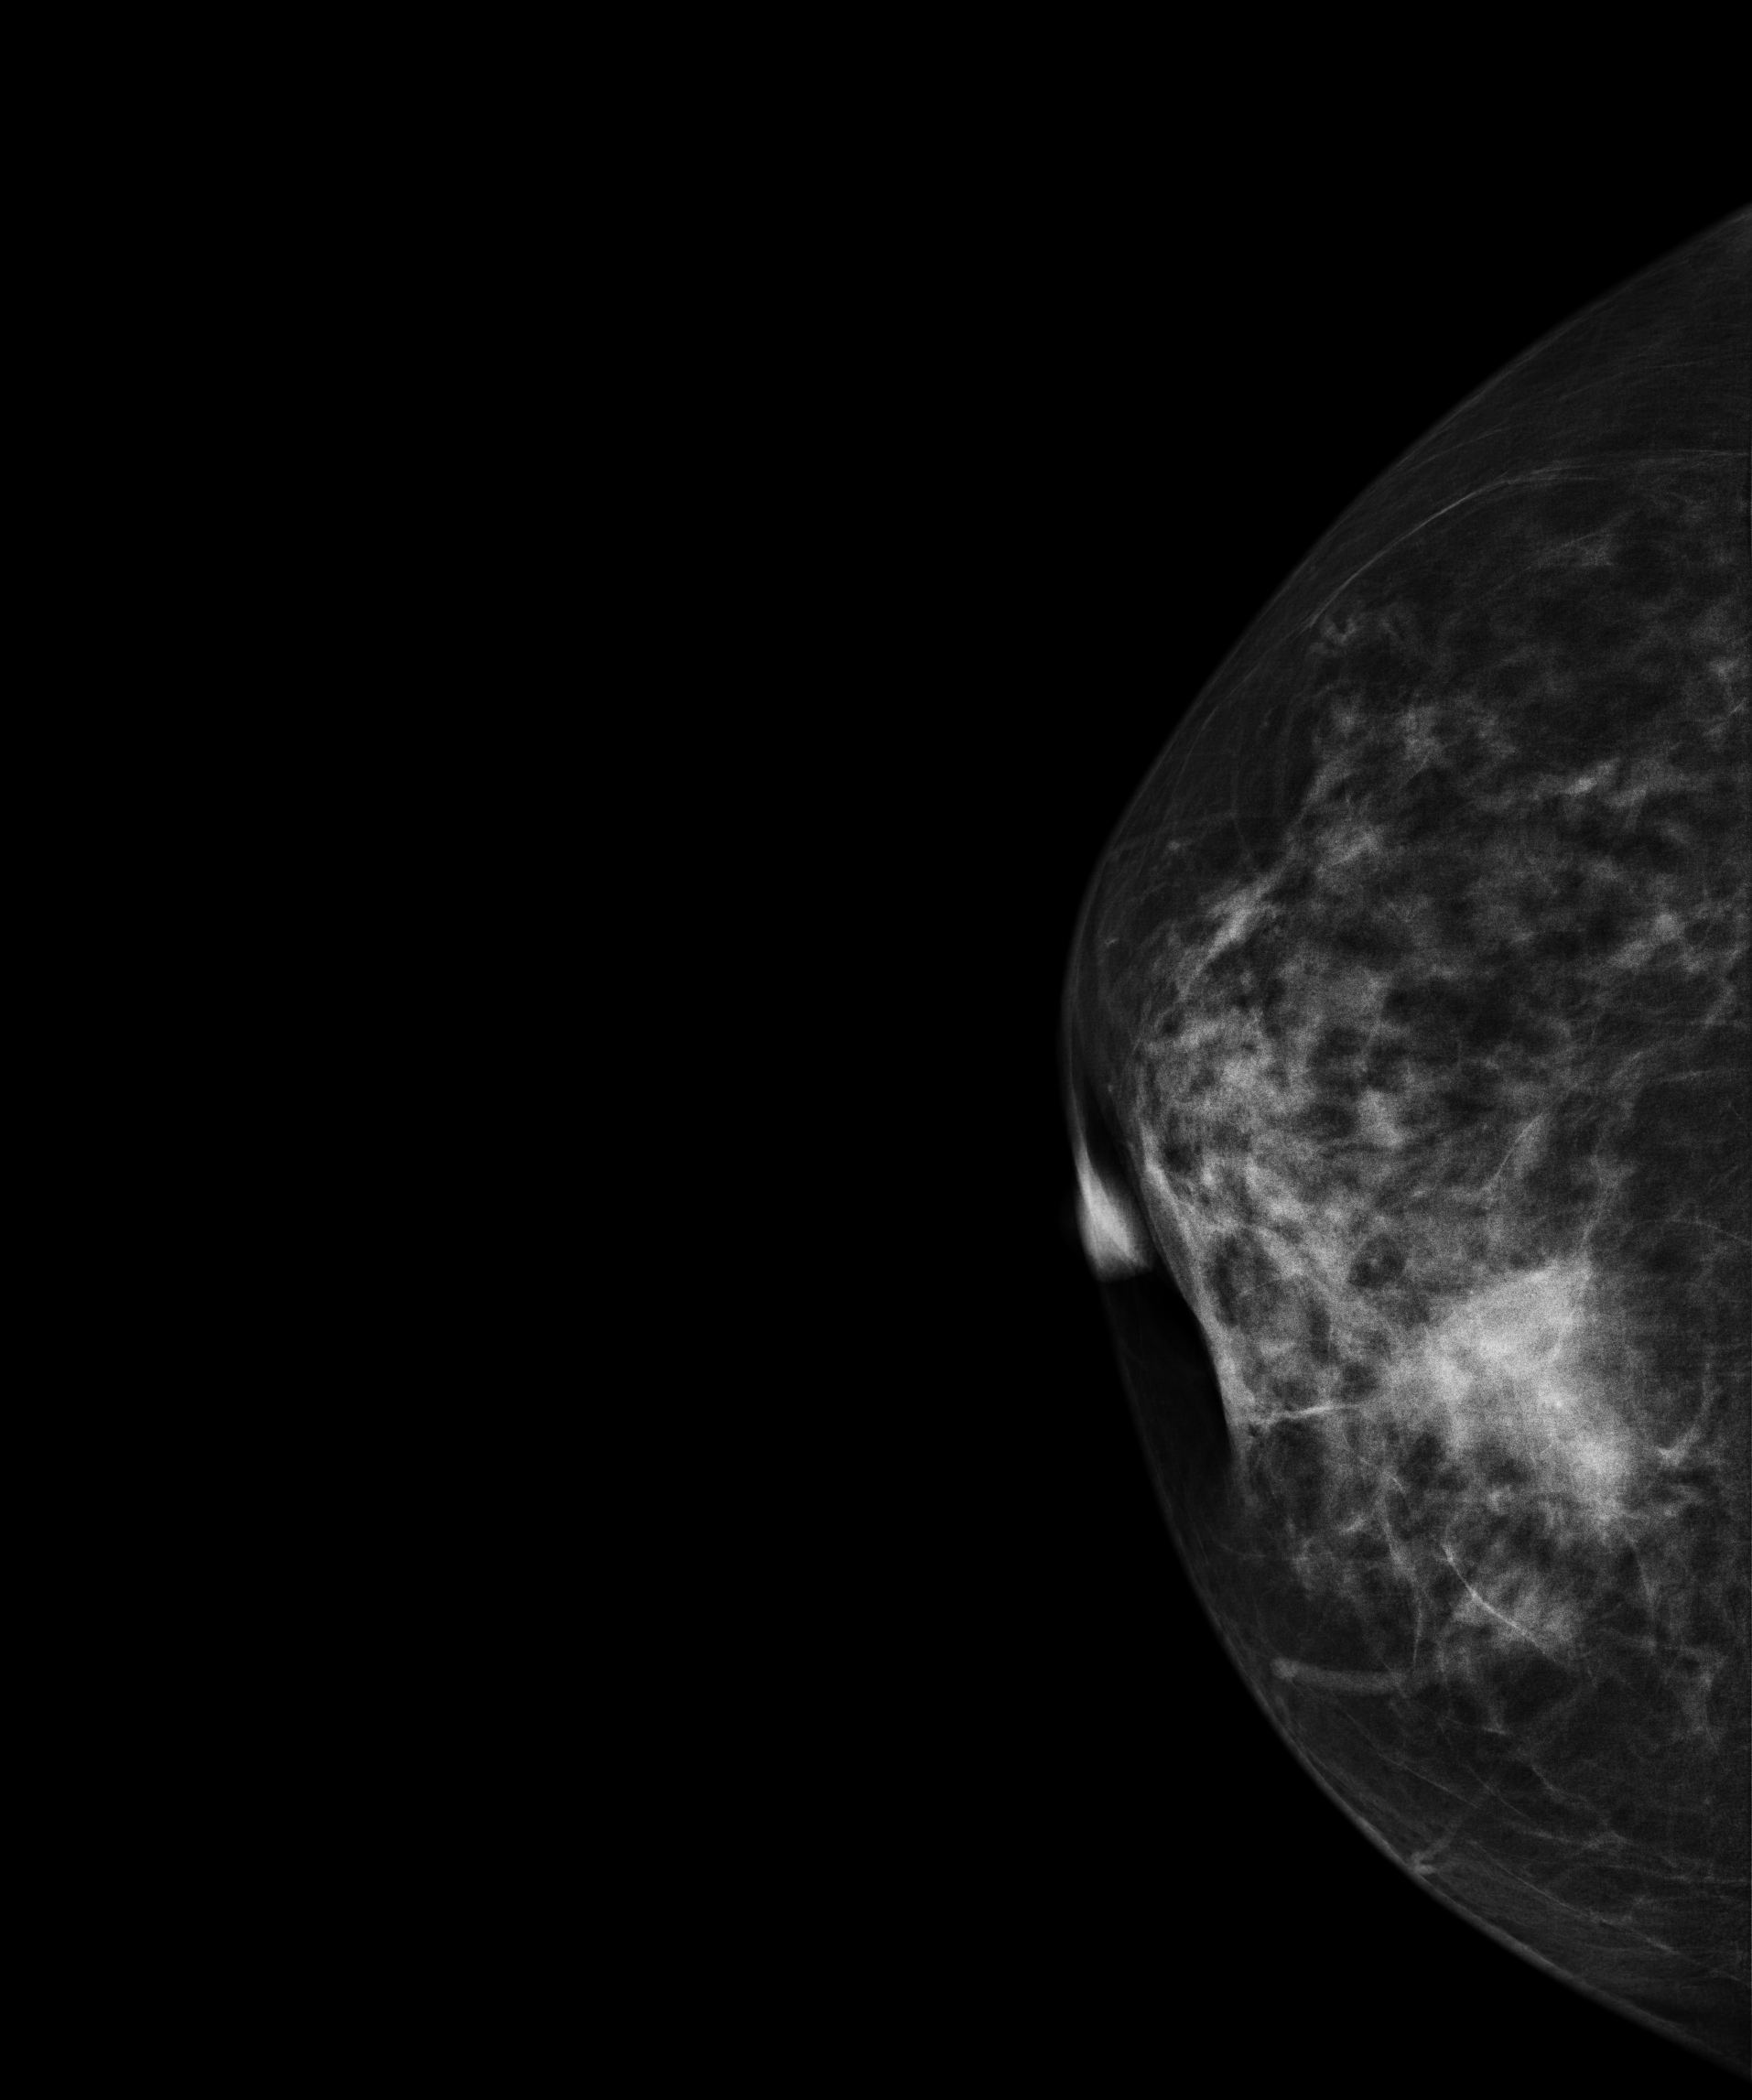
Right-breast mammogram, CC. 68-year-old patient.
This breast has a mass, biopsy-proven malignant.